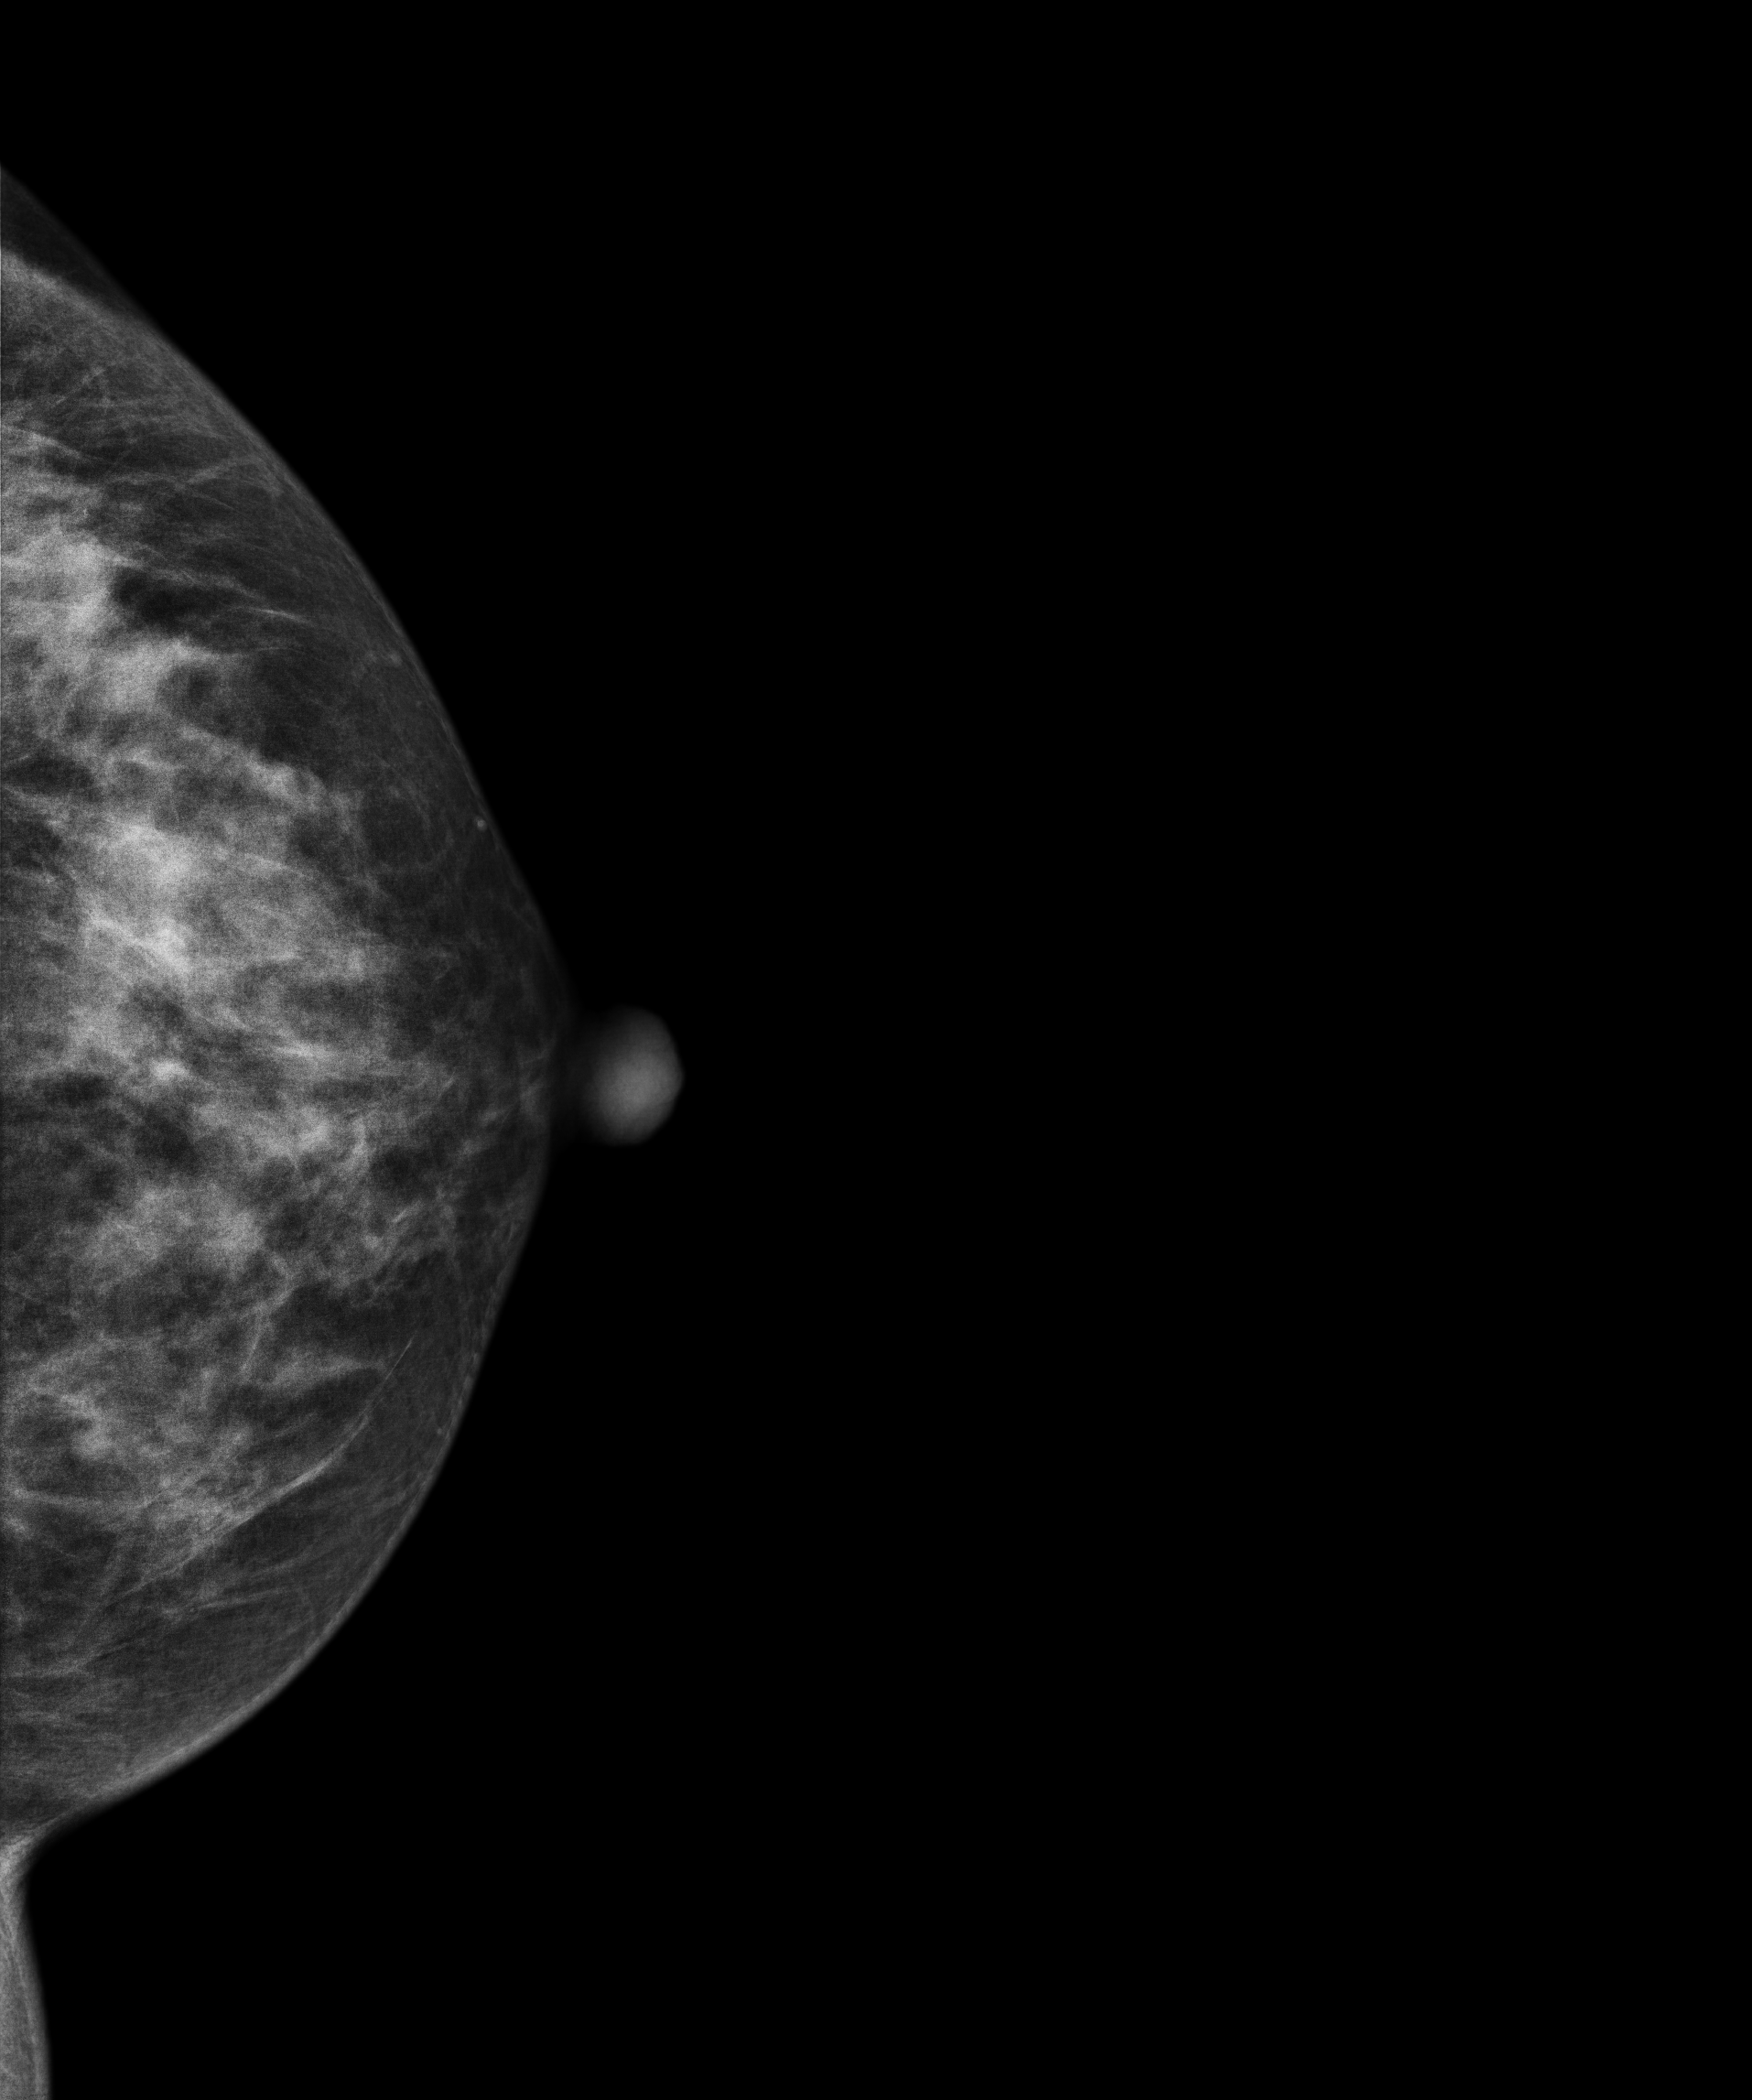
Left-breast mammogram, CC. 41-year-old patient.
This breast has a mass, pathology-confirmed benign.